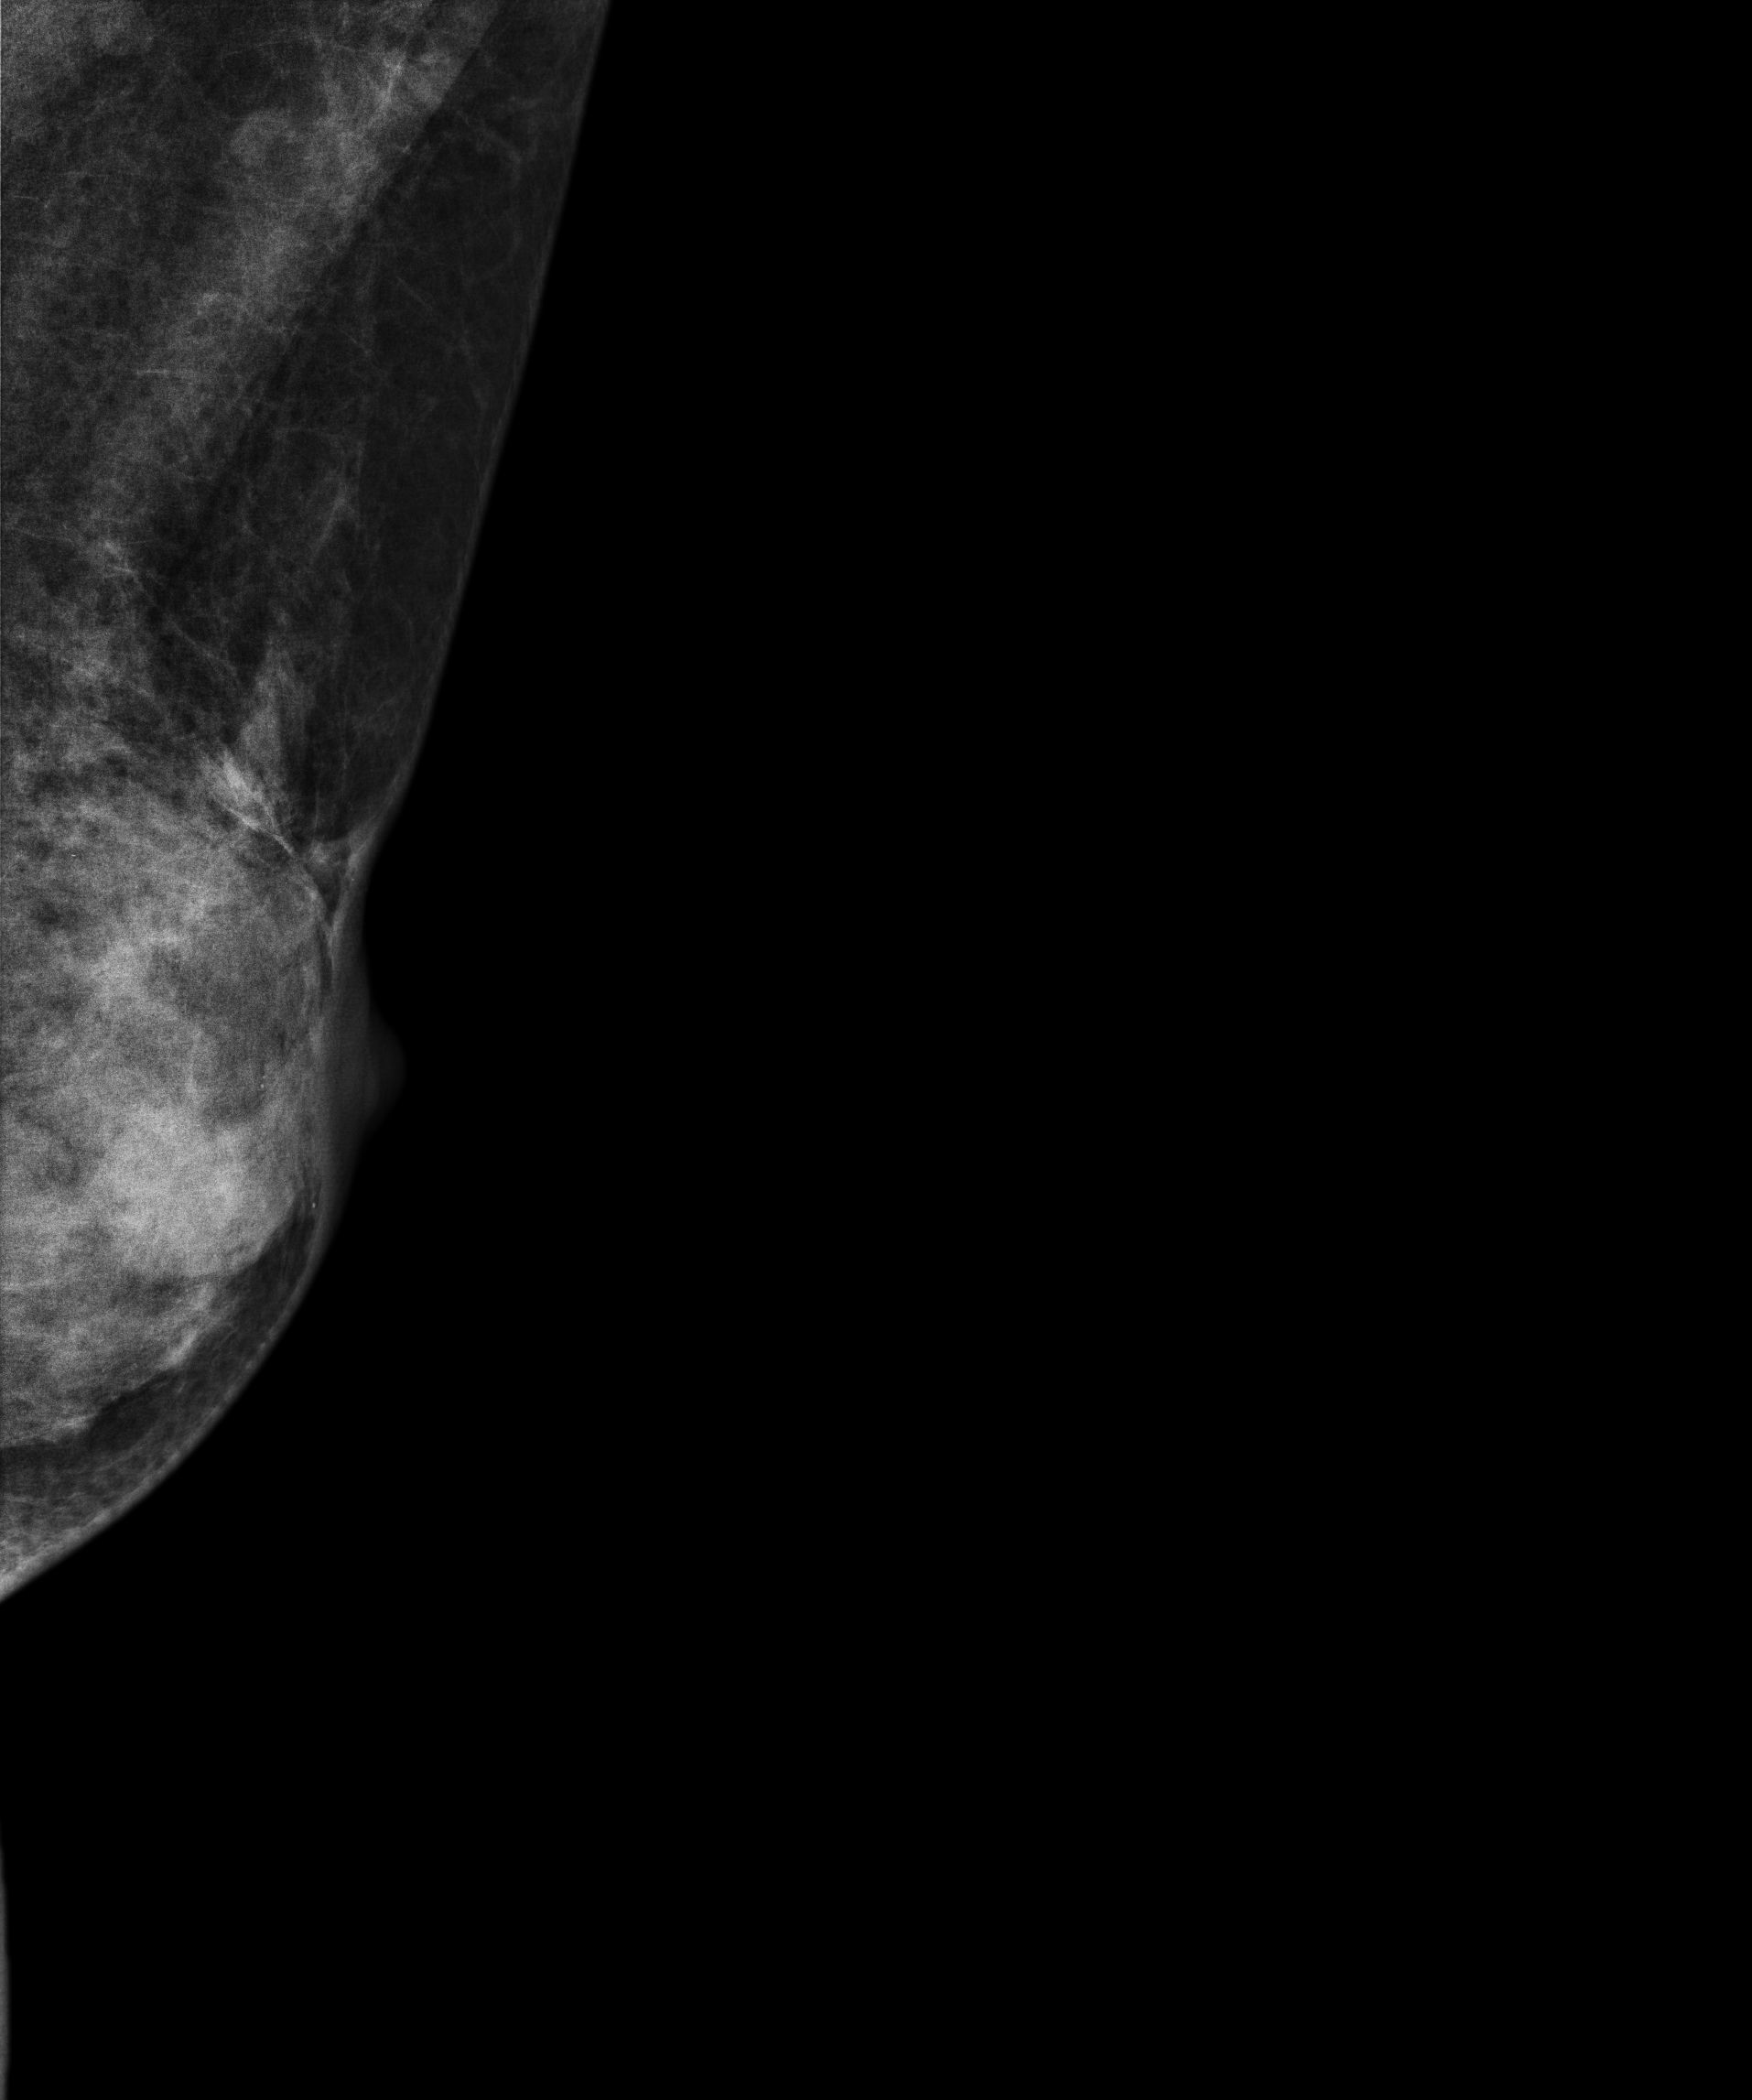
Digital mammography. Left breast, MLO projection. Patient age 45.
This breast has a mass, pathology-confirmed benign.